Digital mammography. Right breast, medio-lateral oblique projection. 35 y/o patient.
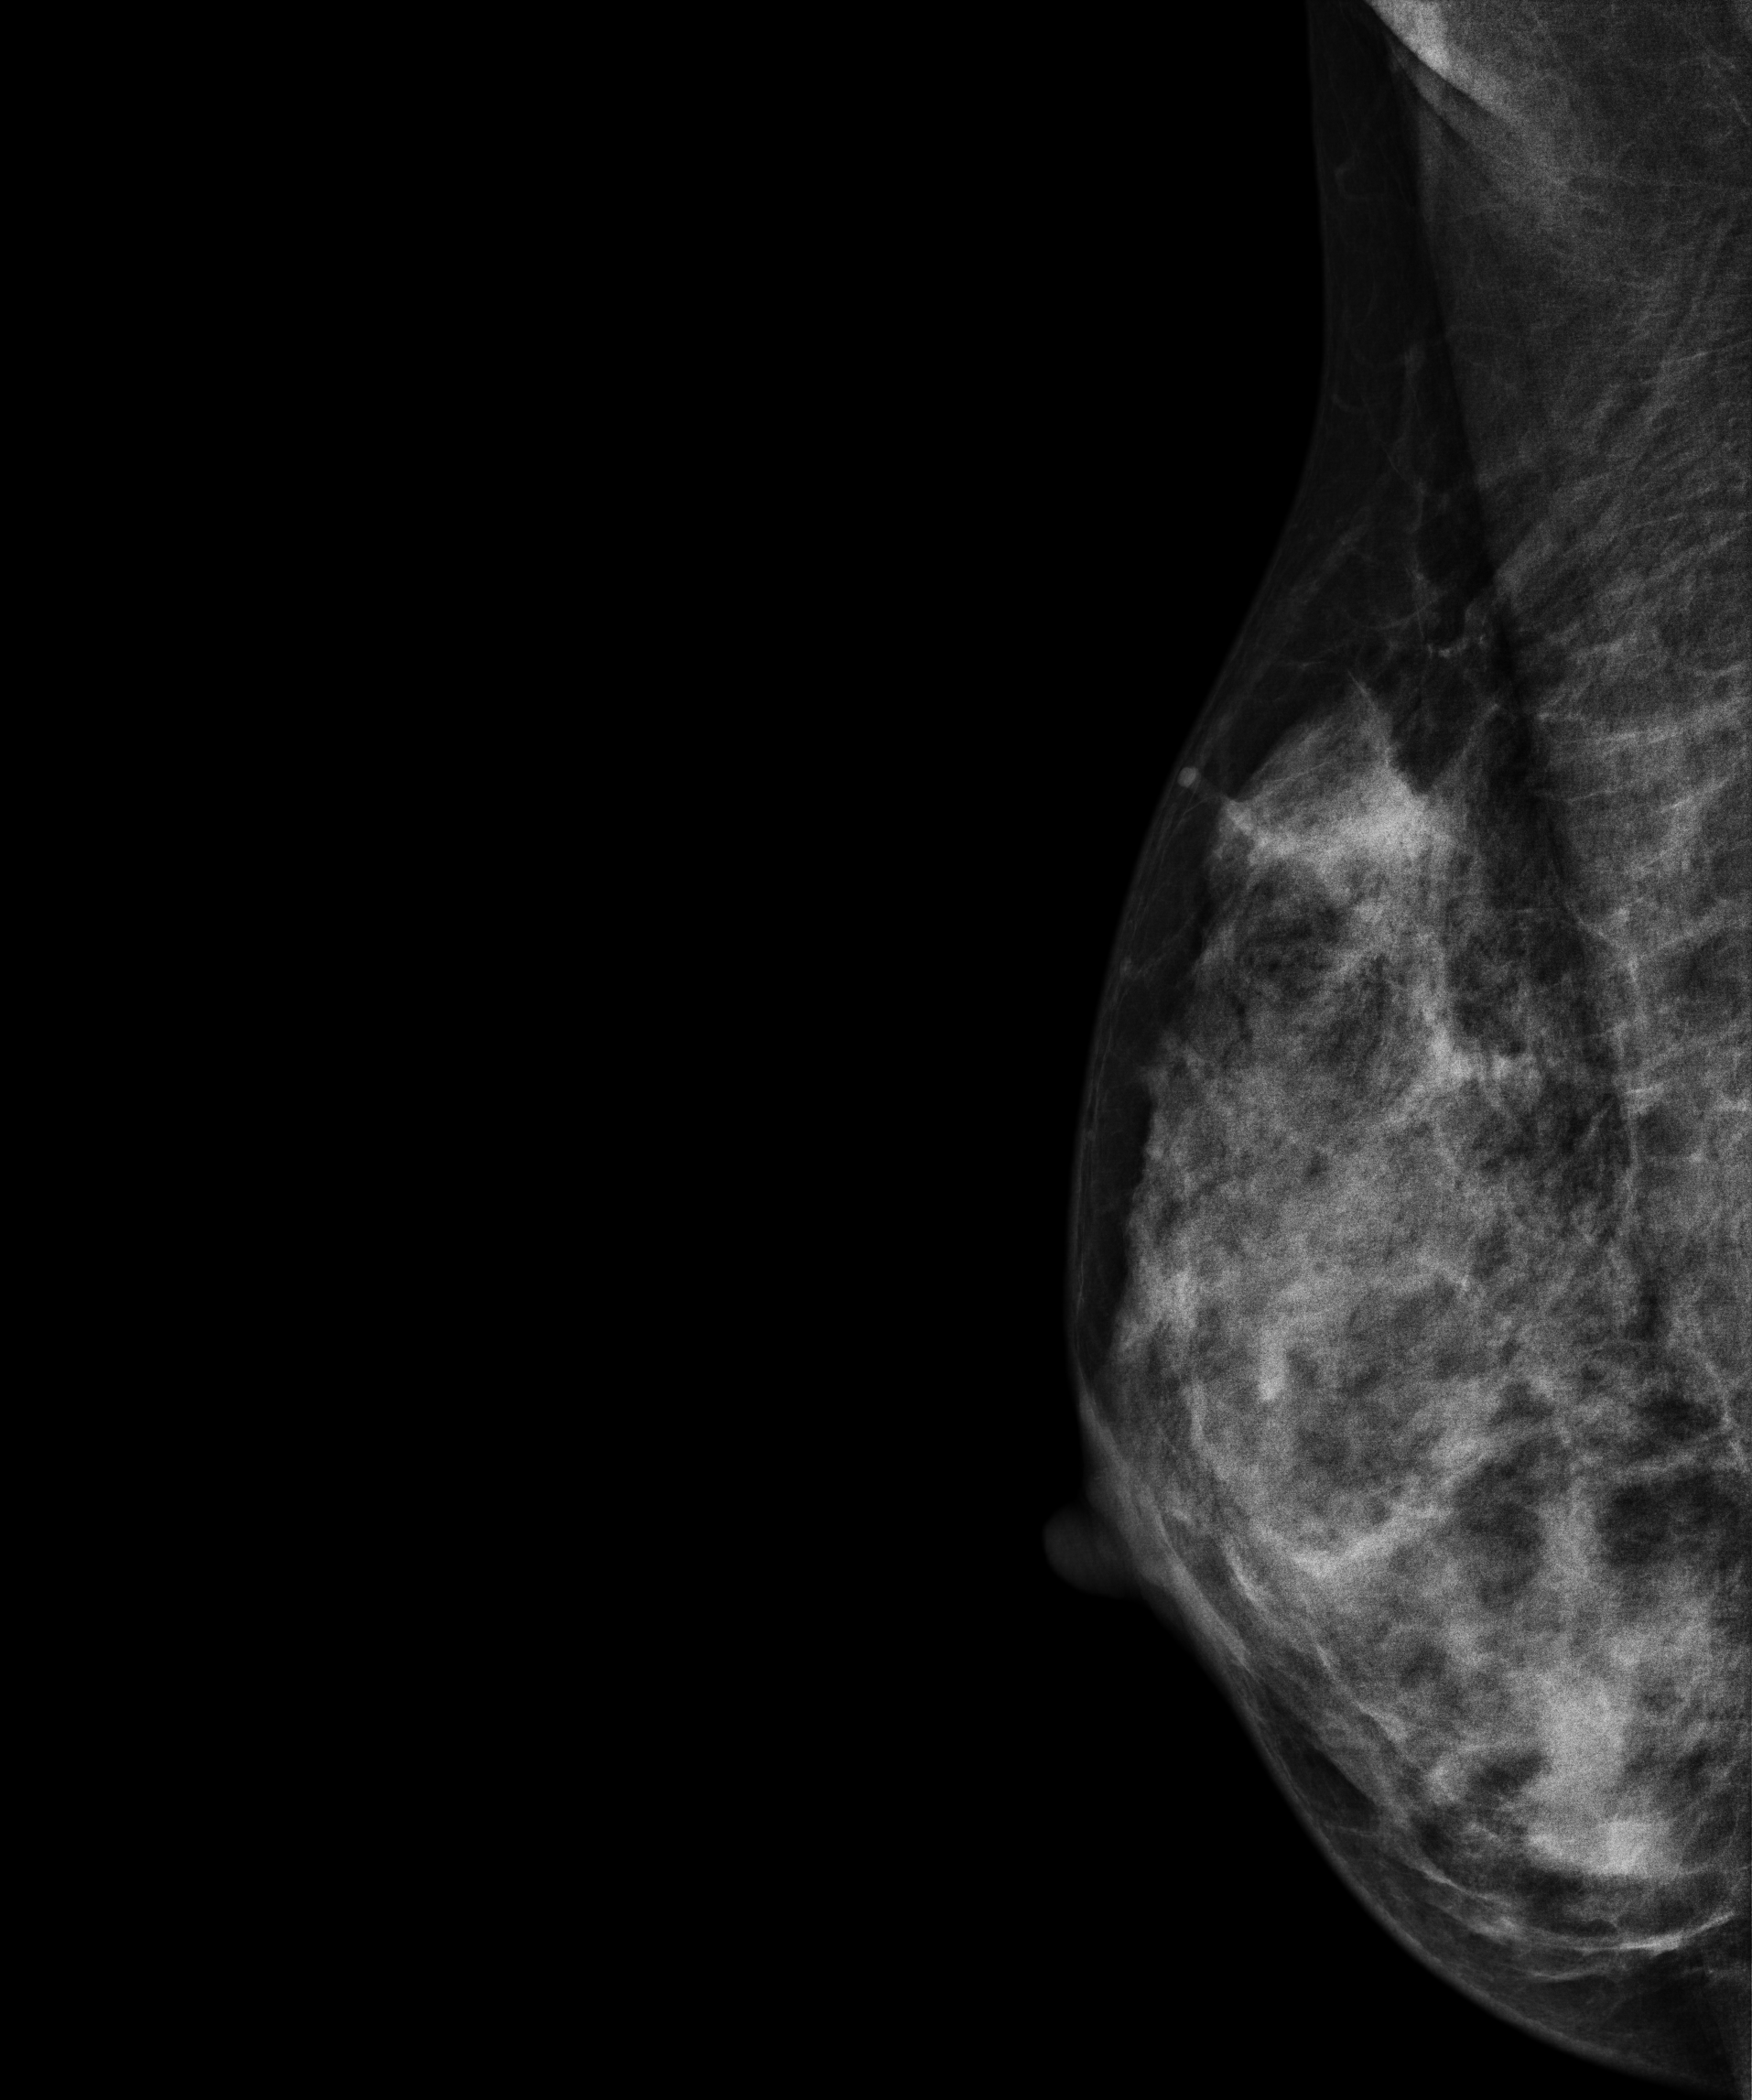
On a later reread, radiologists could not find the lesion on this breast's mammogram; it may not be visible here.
This breast has a mass, biopsy-confirmed benign.